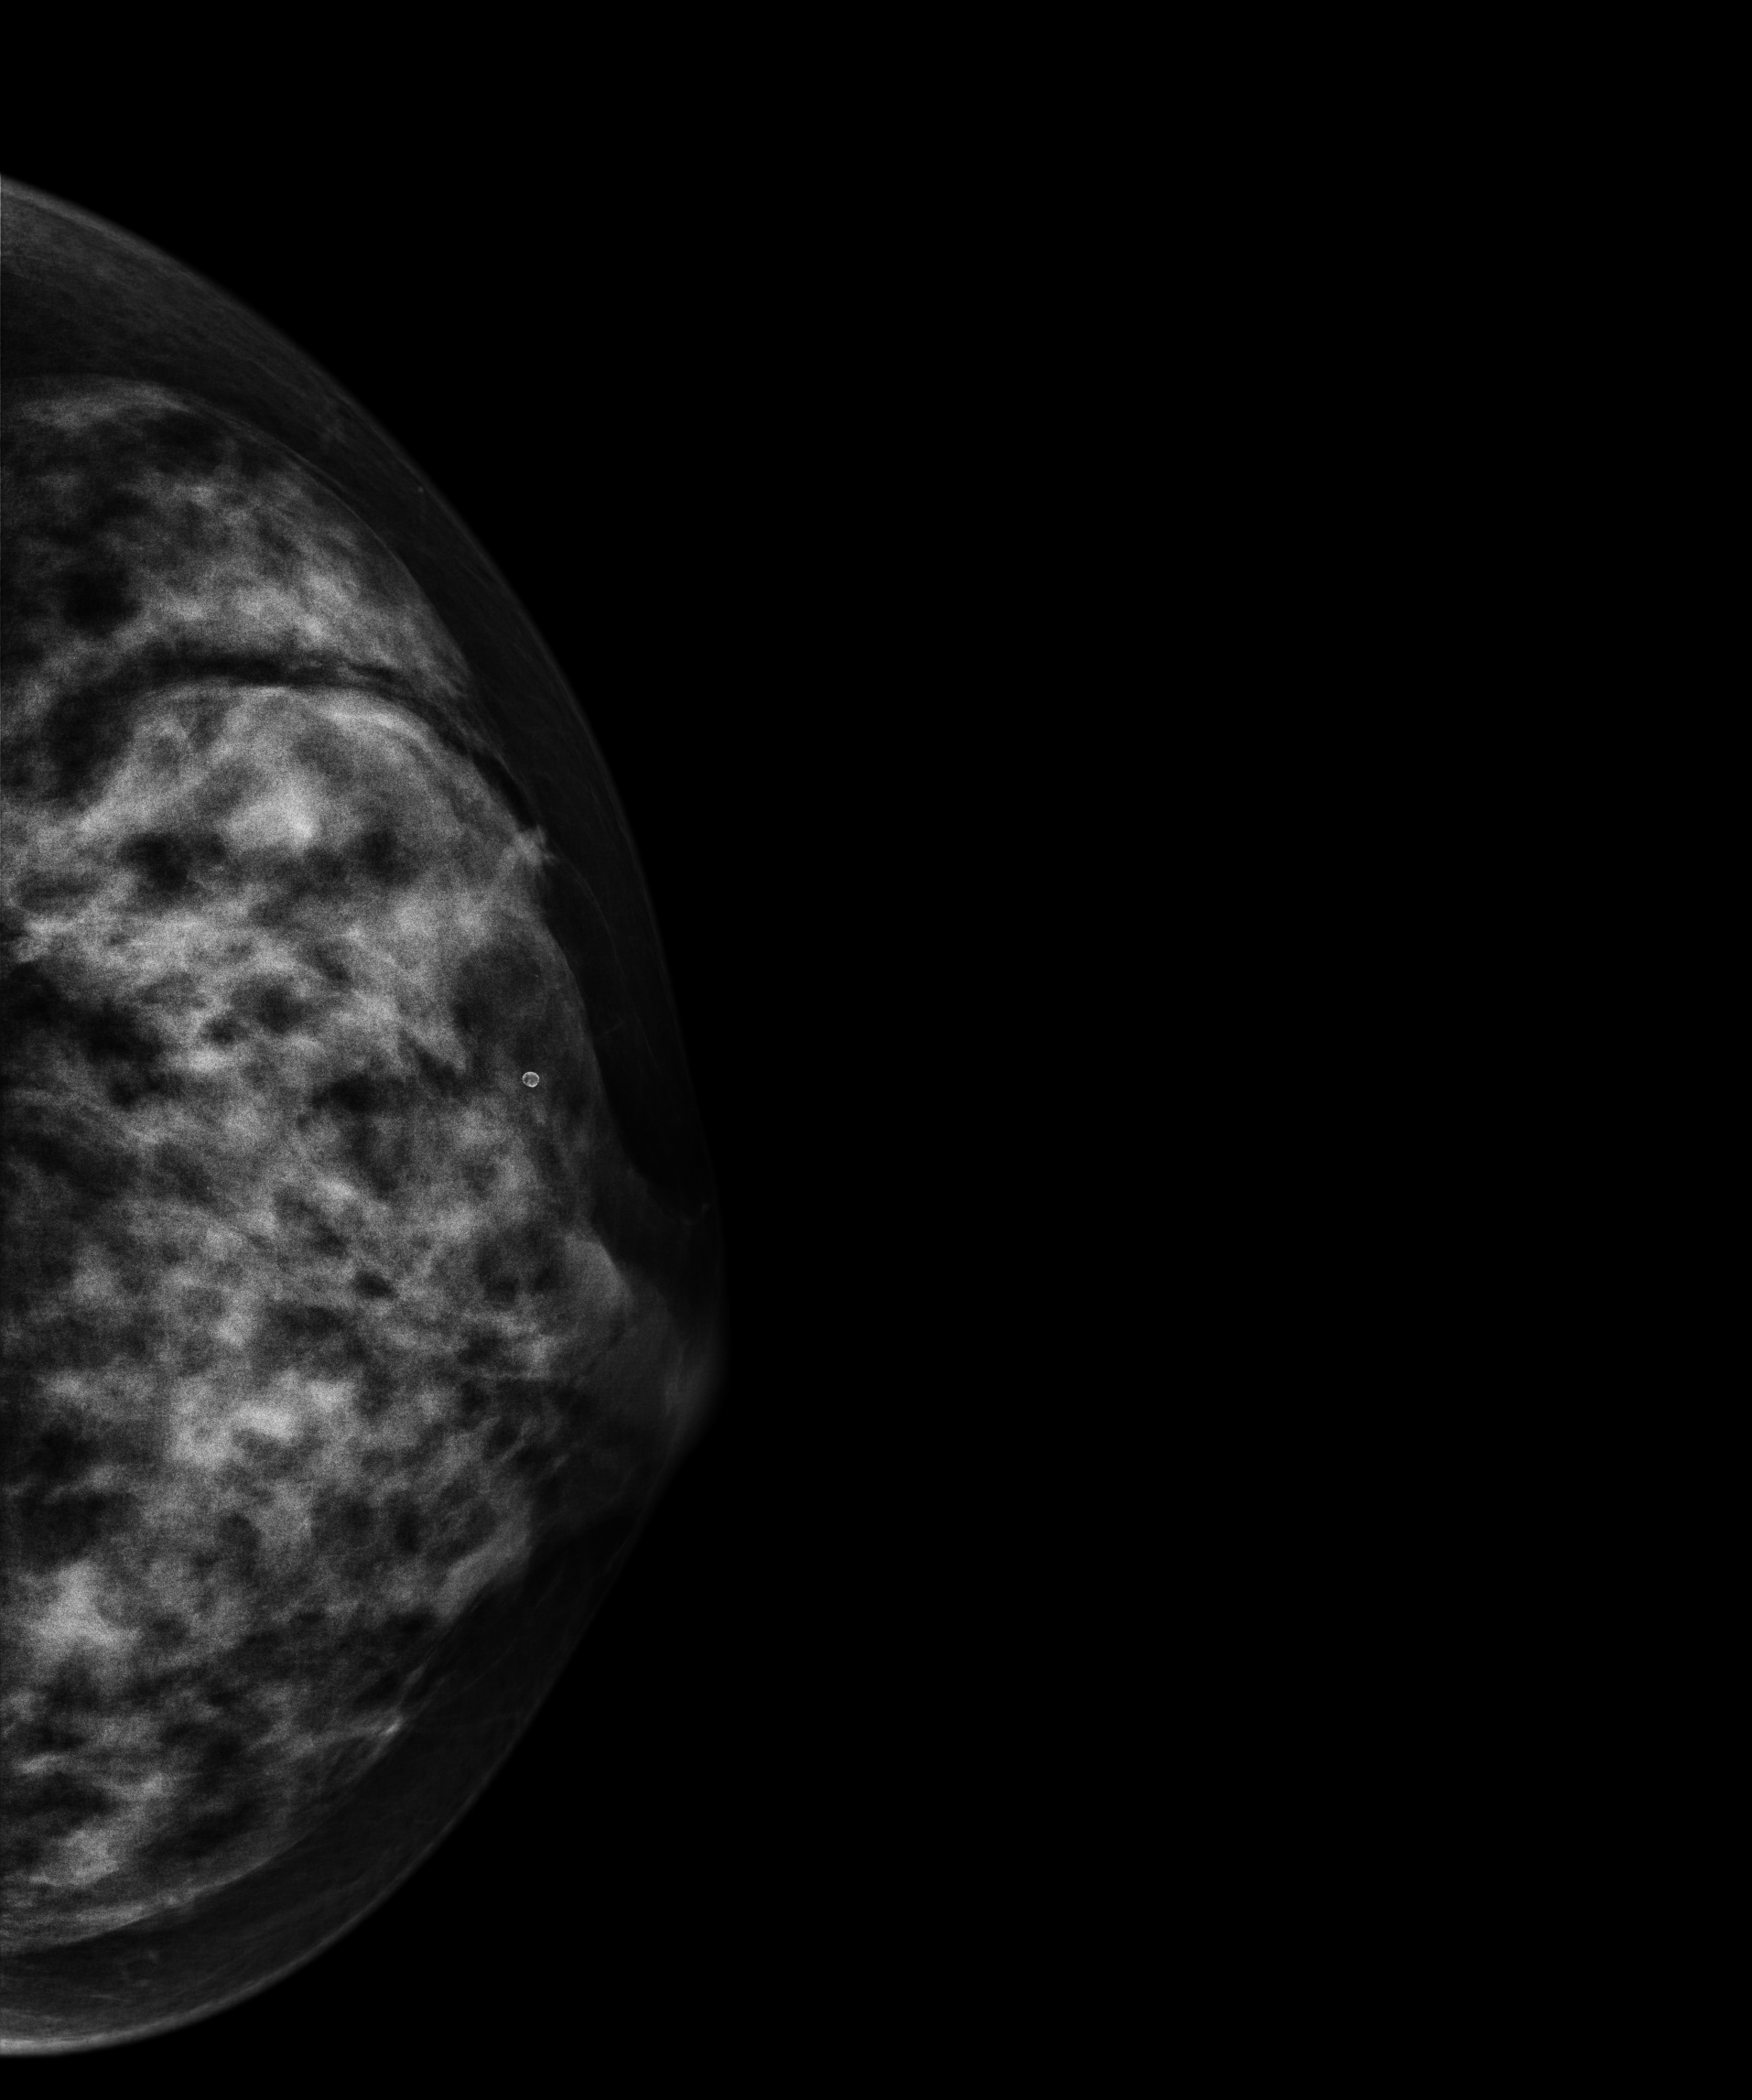
Left-breast mammogram, cranio-caudal. 41 y/o patient.
Contralateral breast — no documented abnormality on this side.